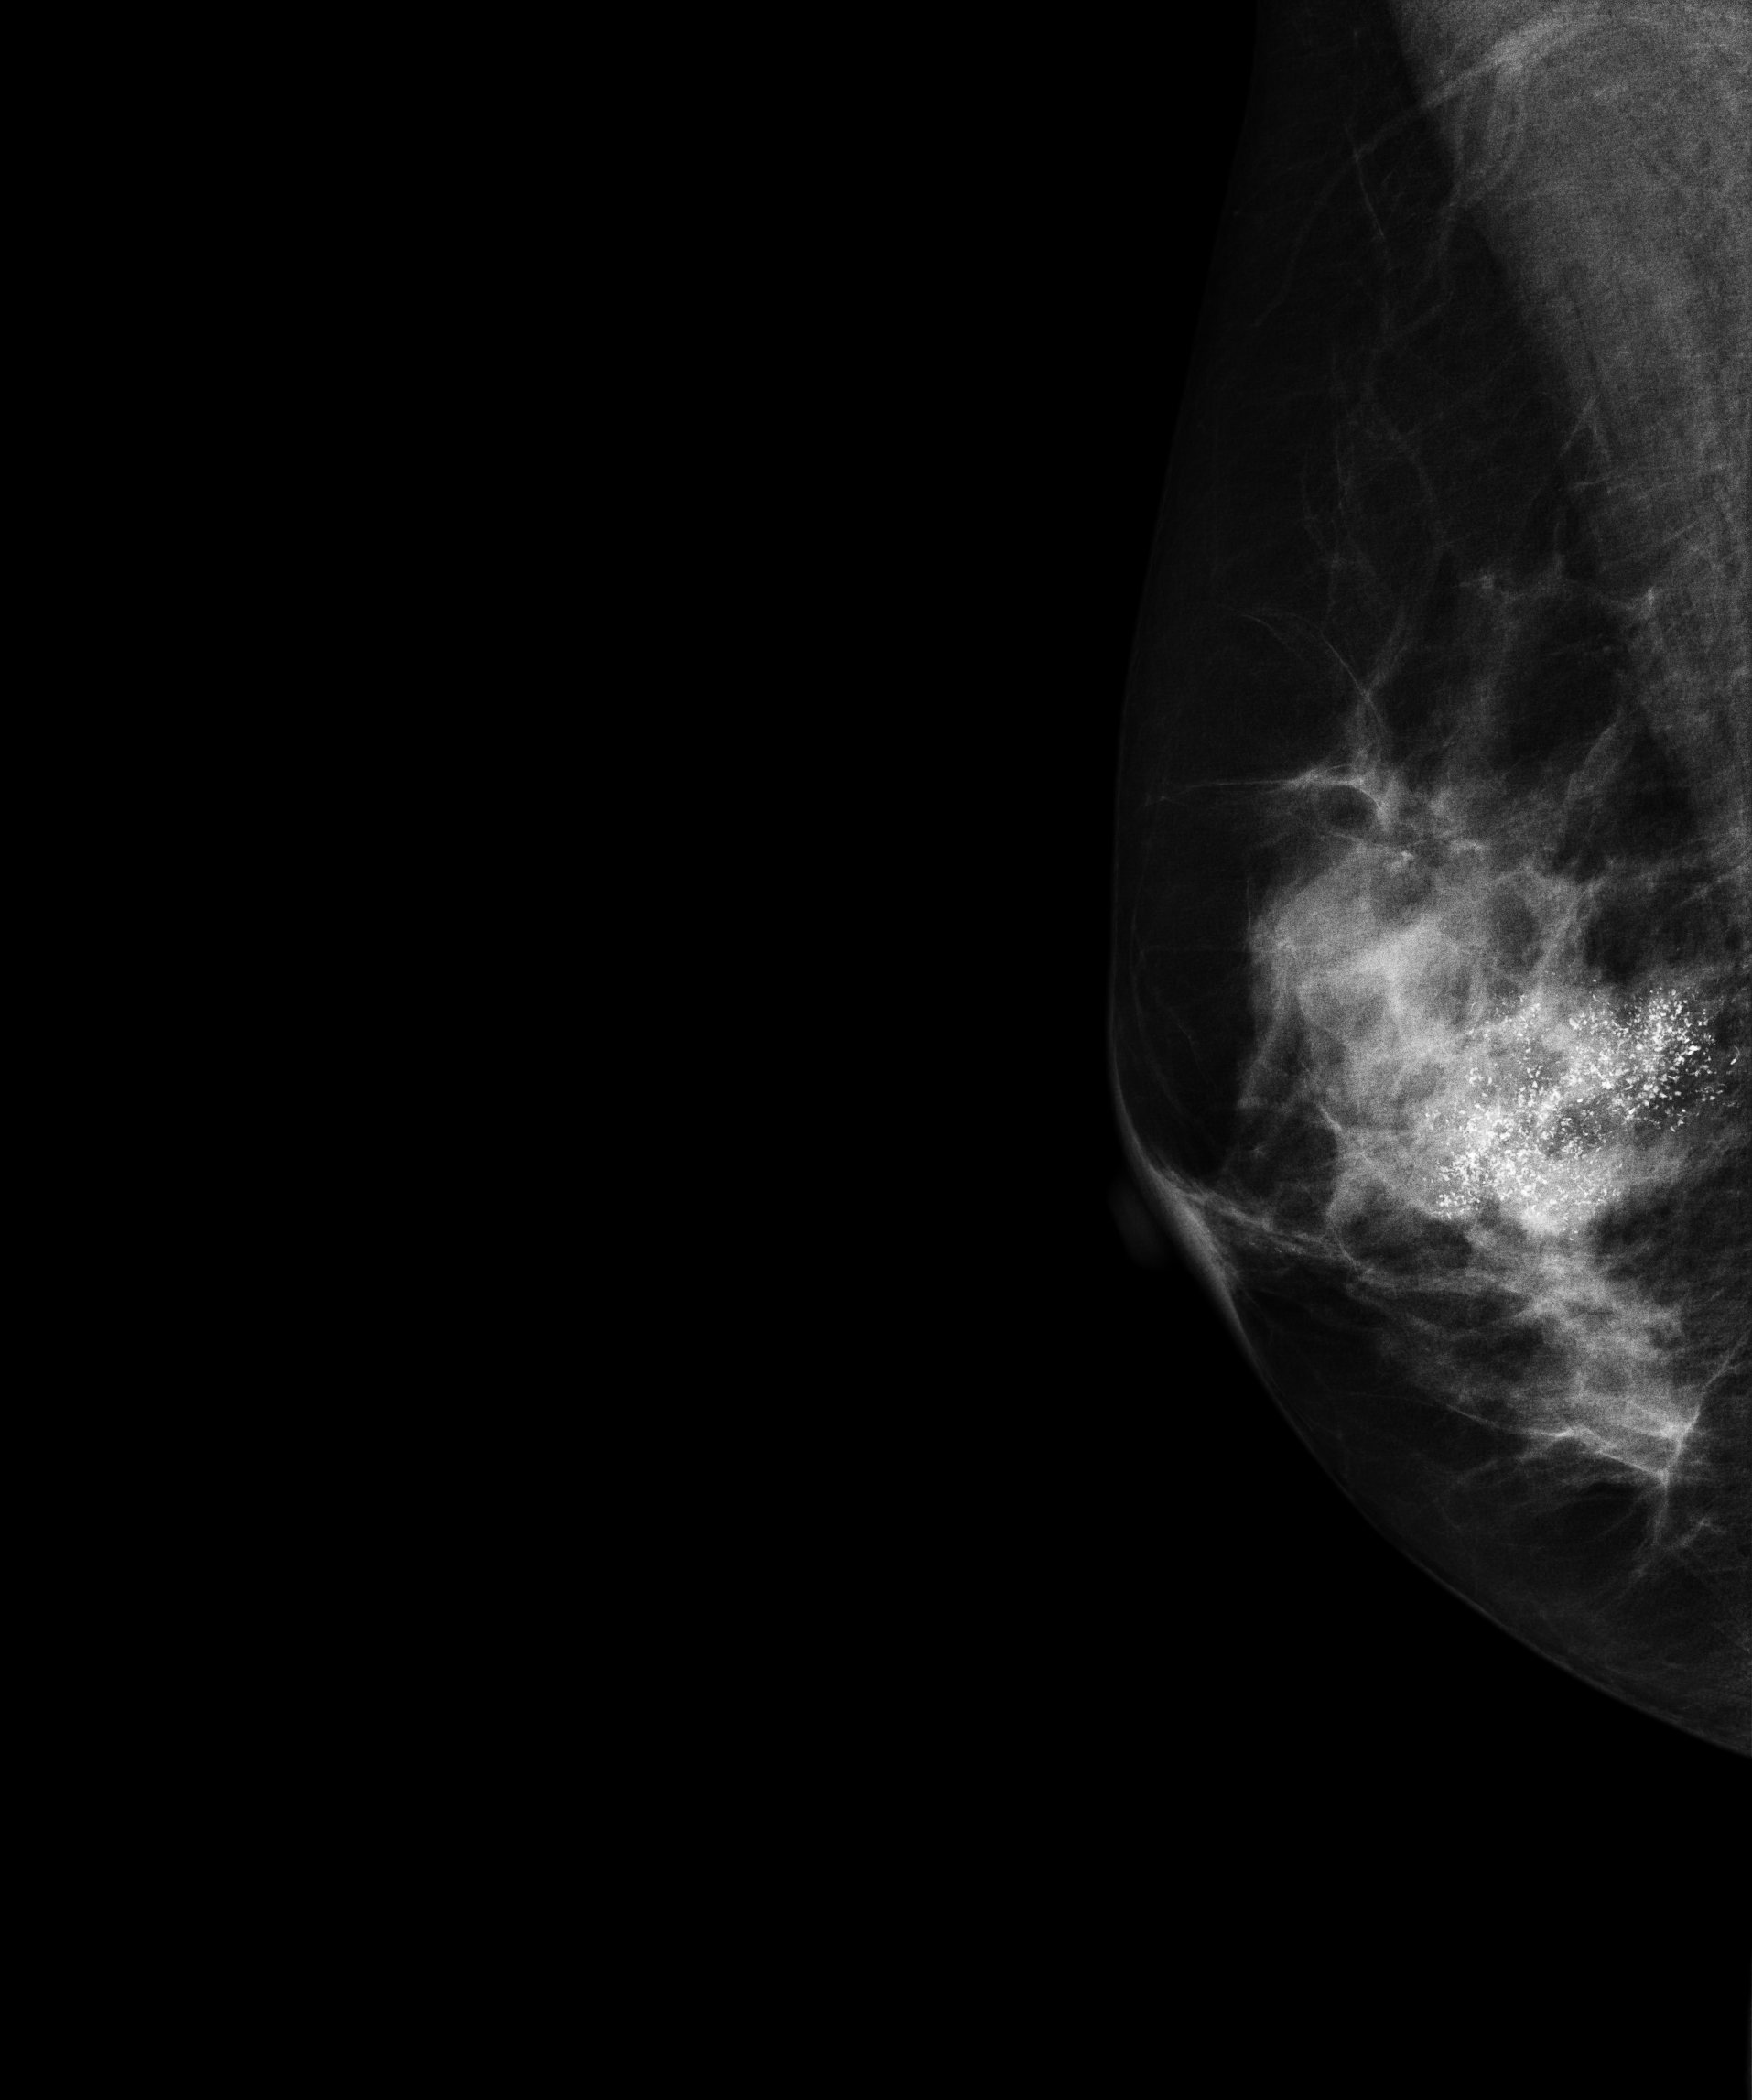
MLO mammogram of the right breast. Patient age 50.
This breast has calcifications, pathology-confirmed malignant.